MLO mammogram of the left breast. 38 y/o patient.
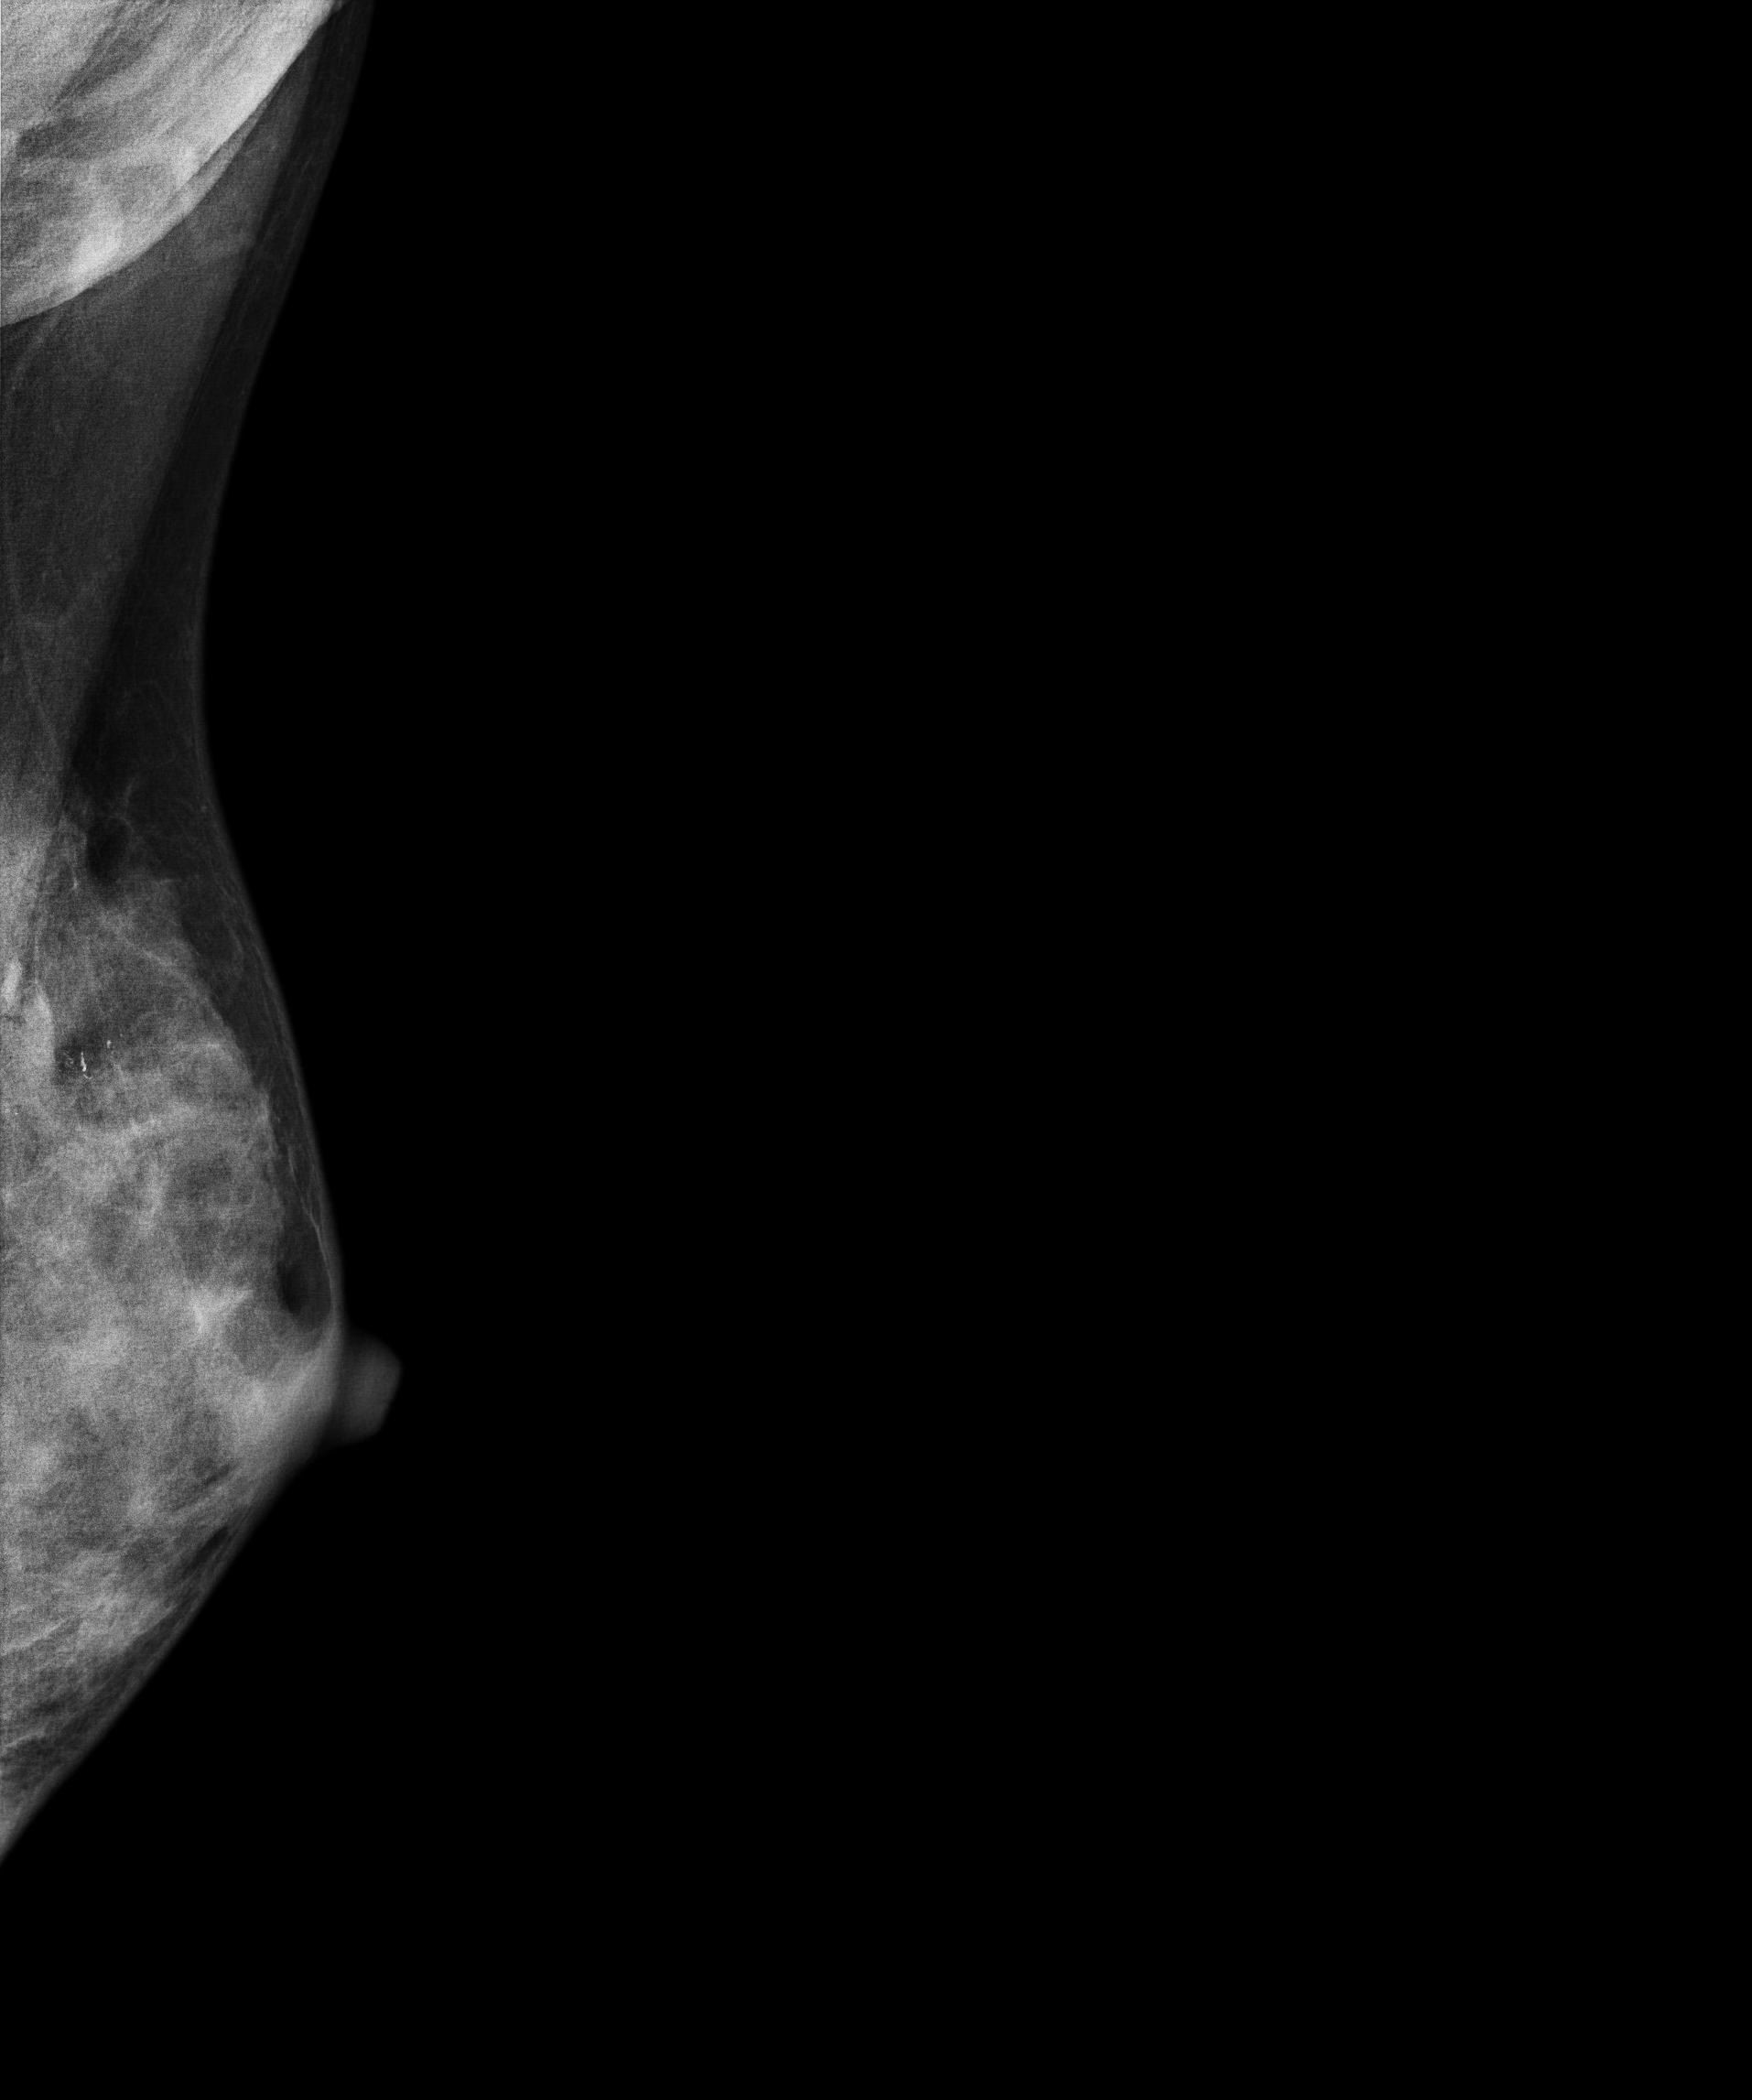
This breast has calcifications, biopsy-proven malignant.